Mammogram — left medio-lateral oblique. Patient age 49.
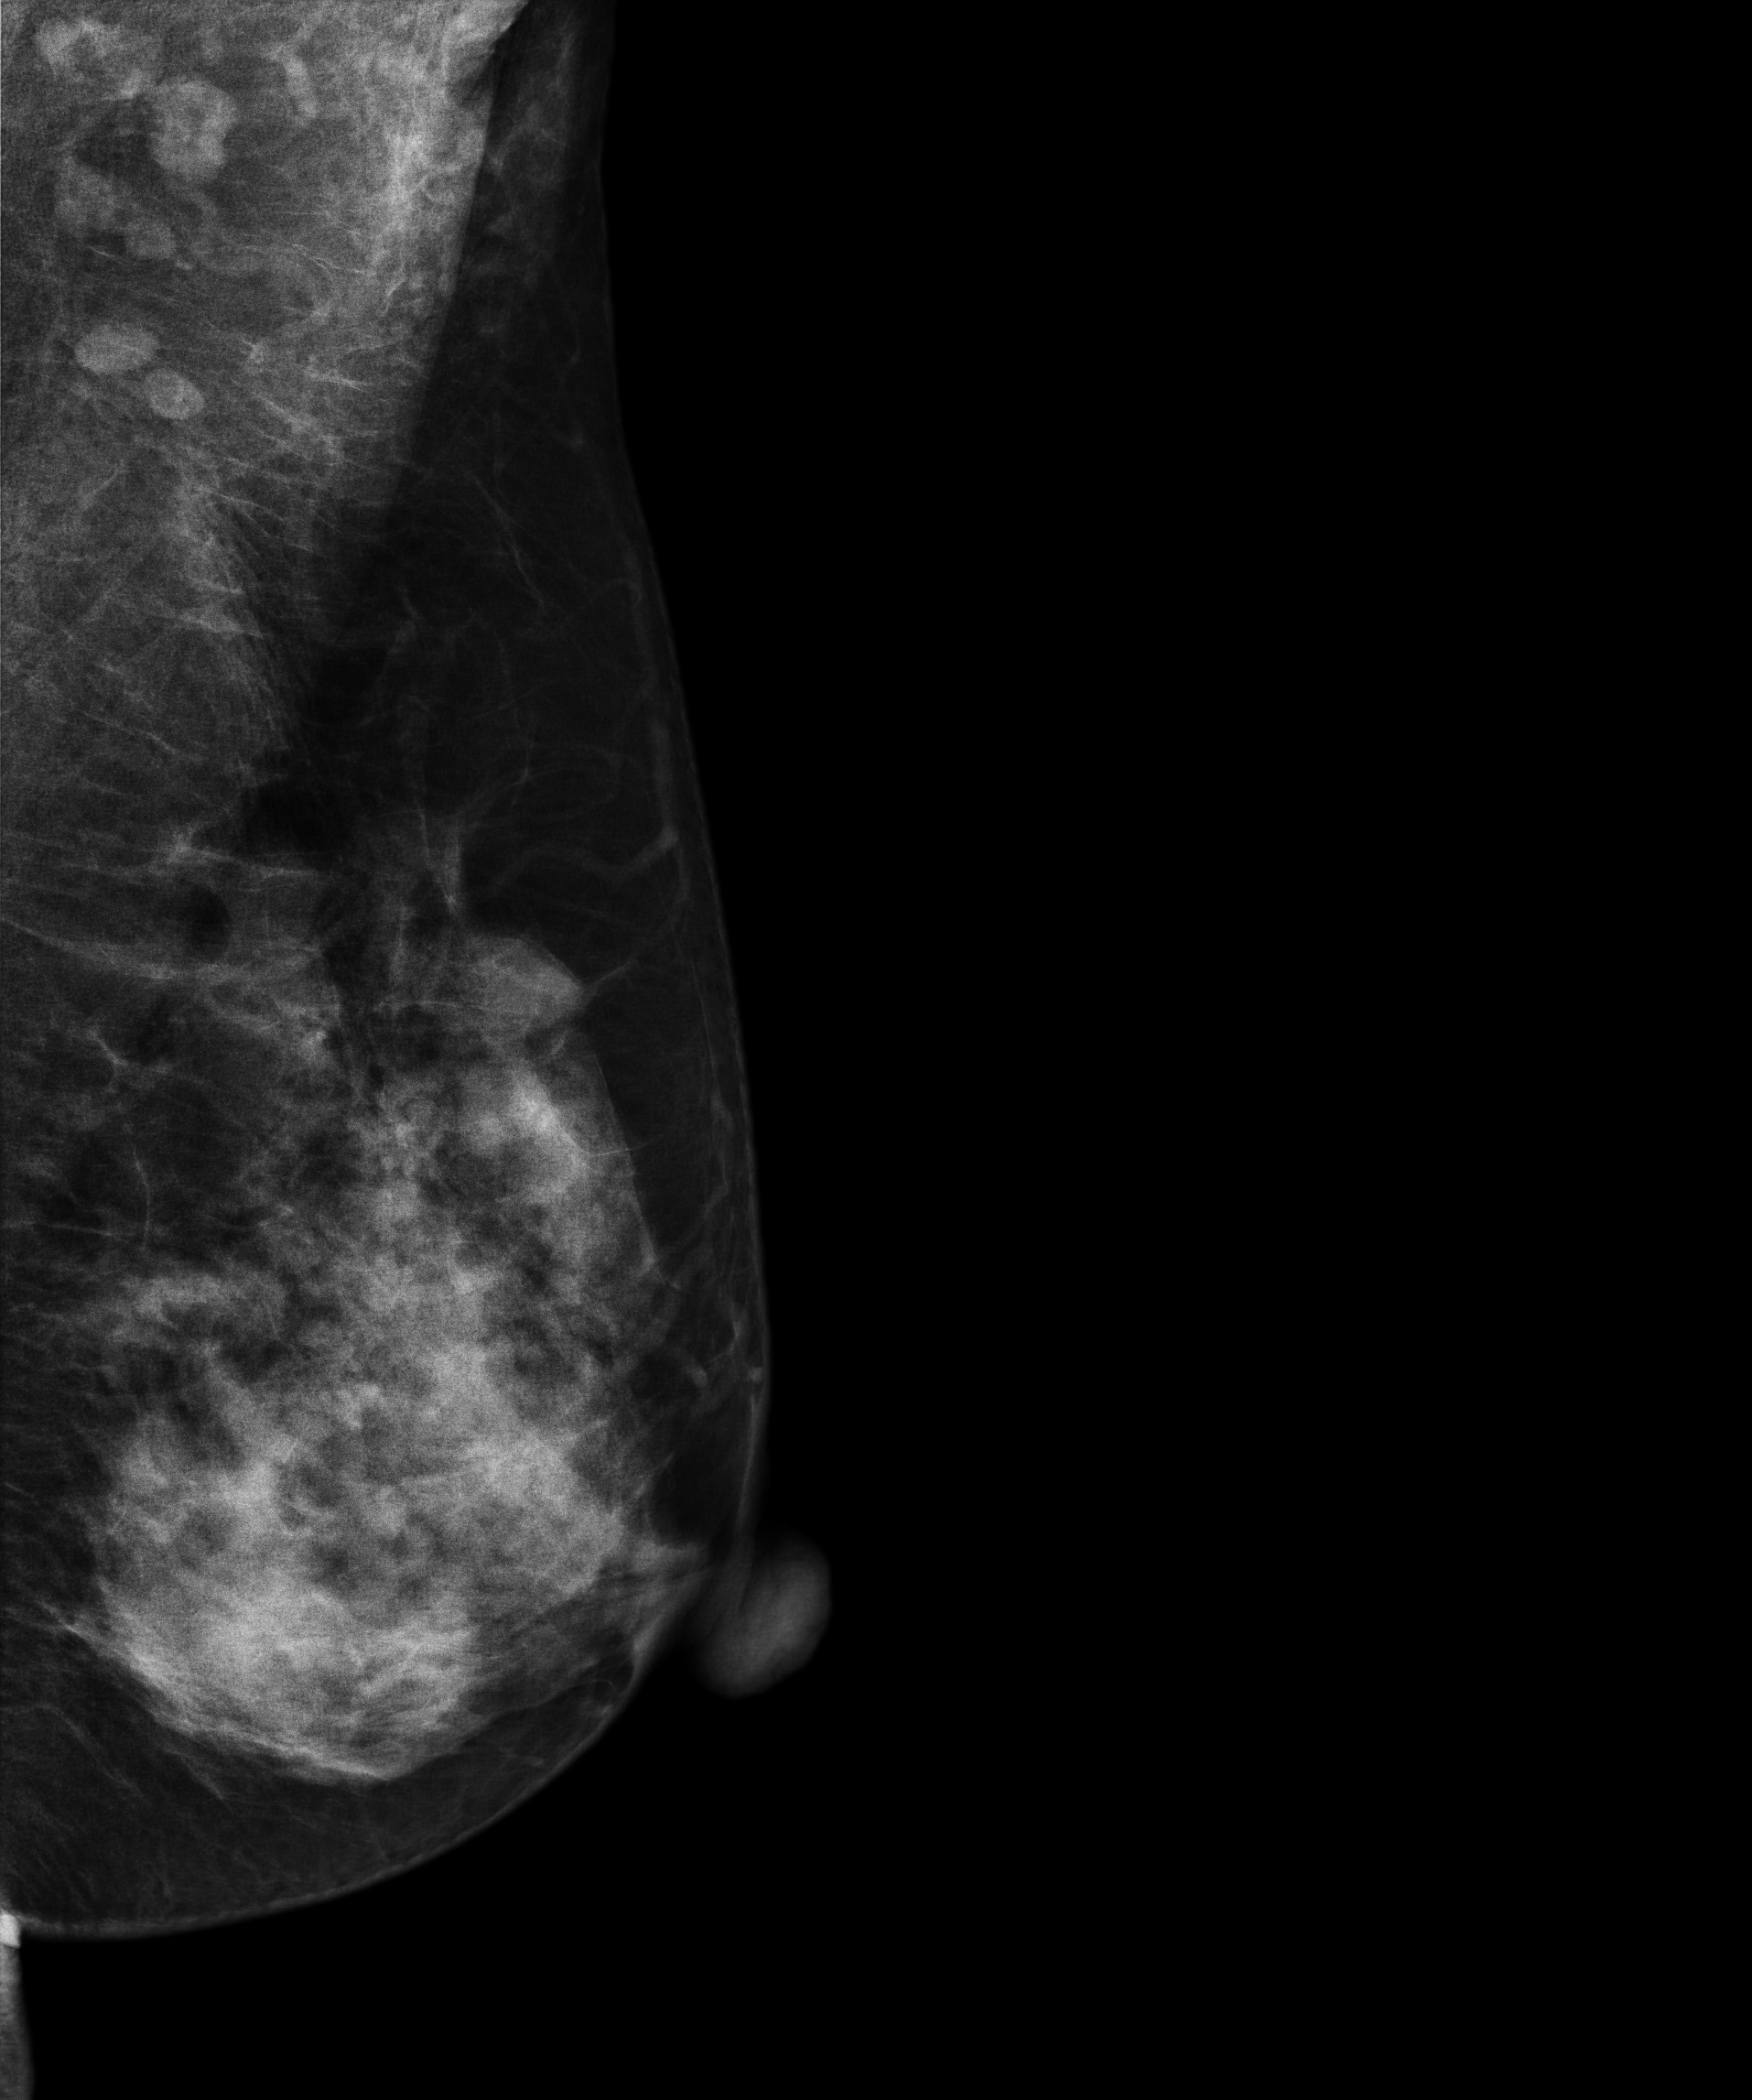
Contralateral breast — no documented abnormality on this side.